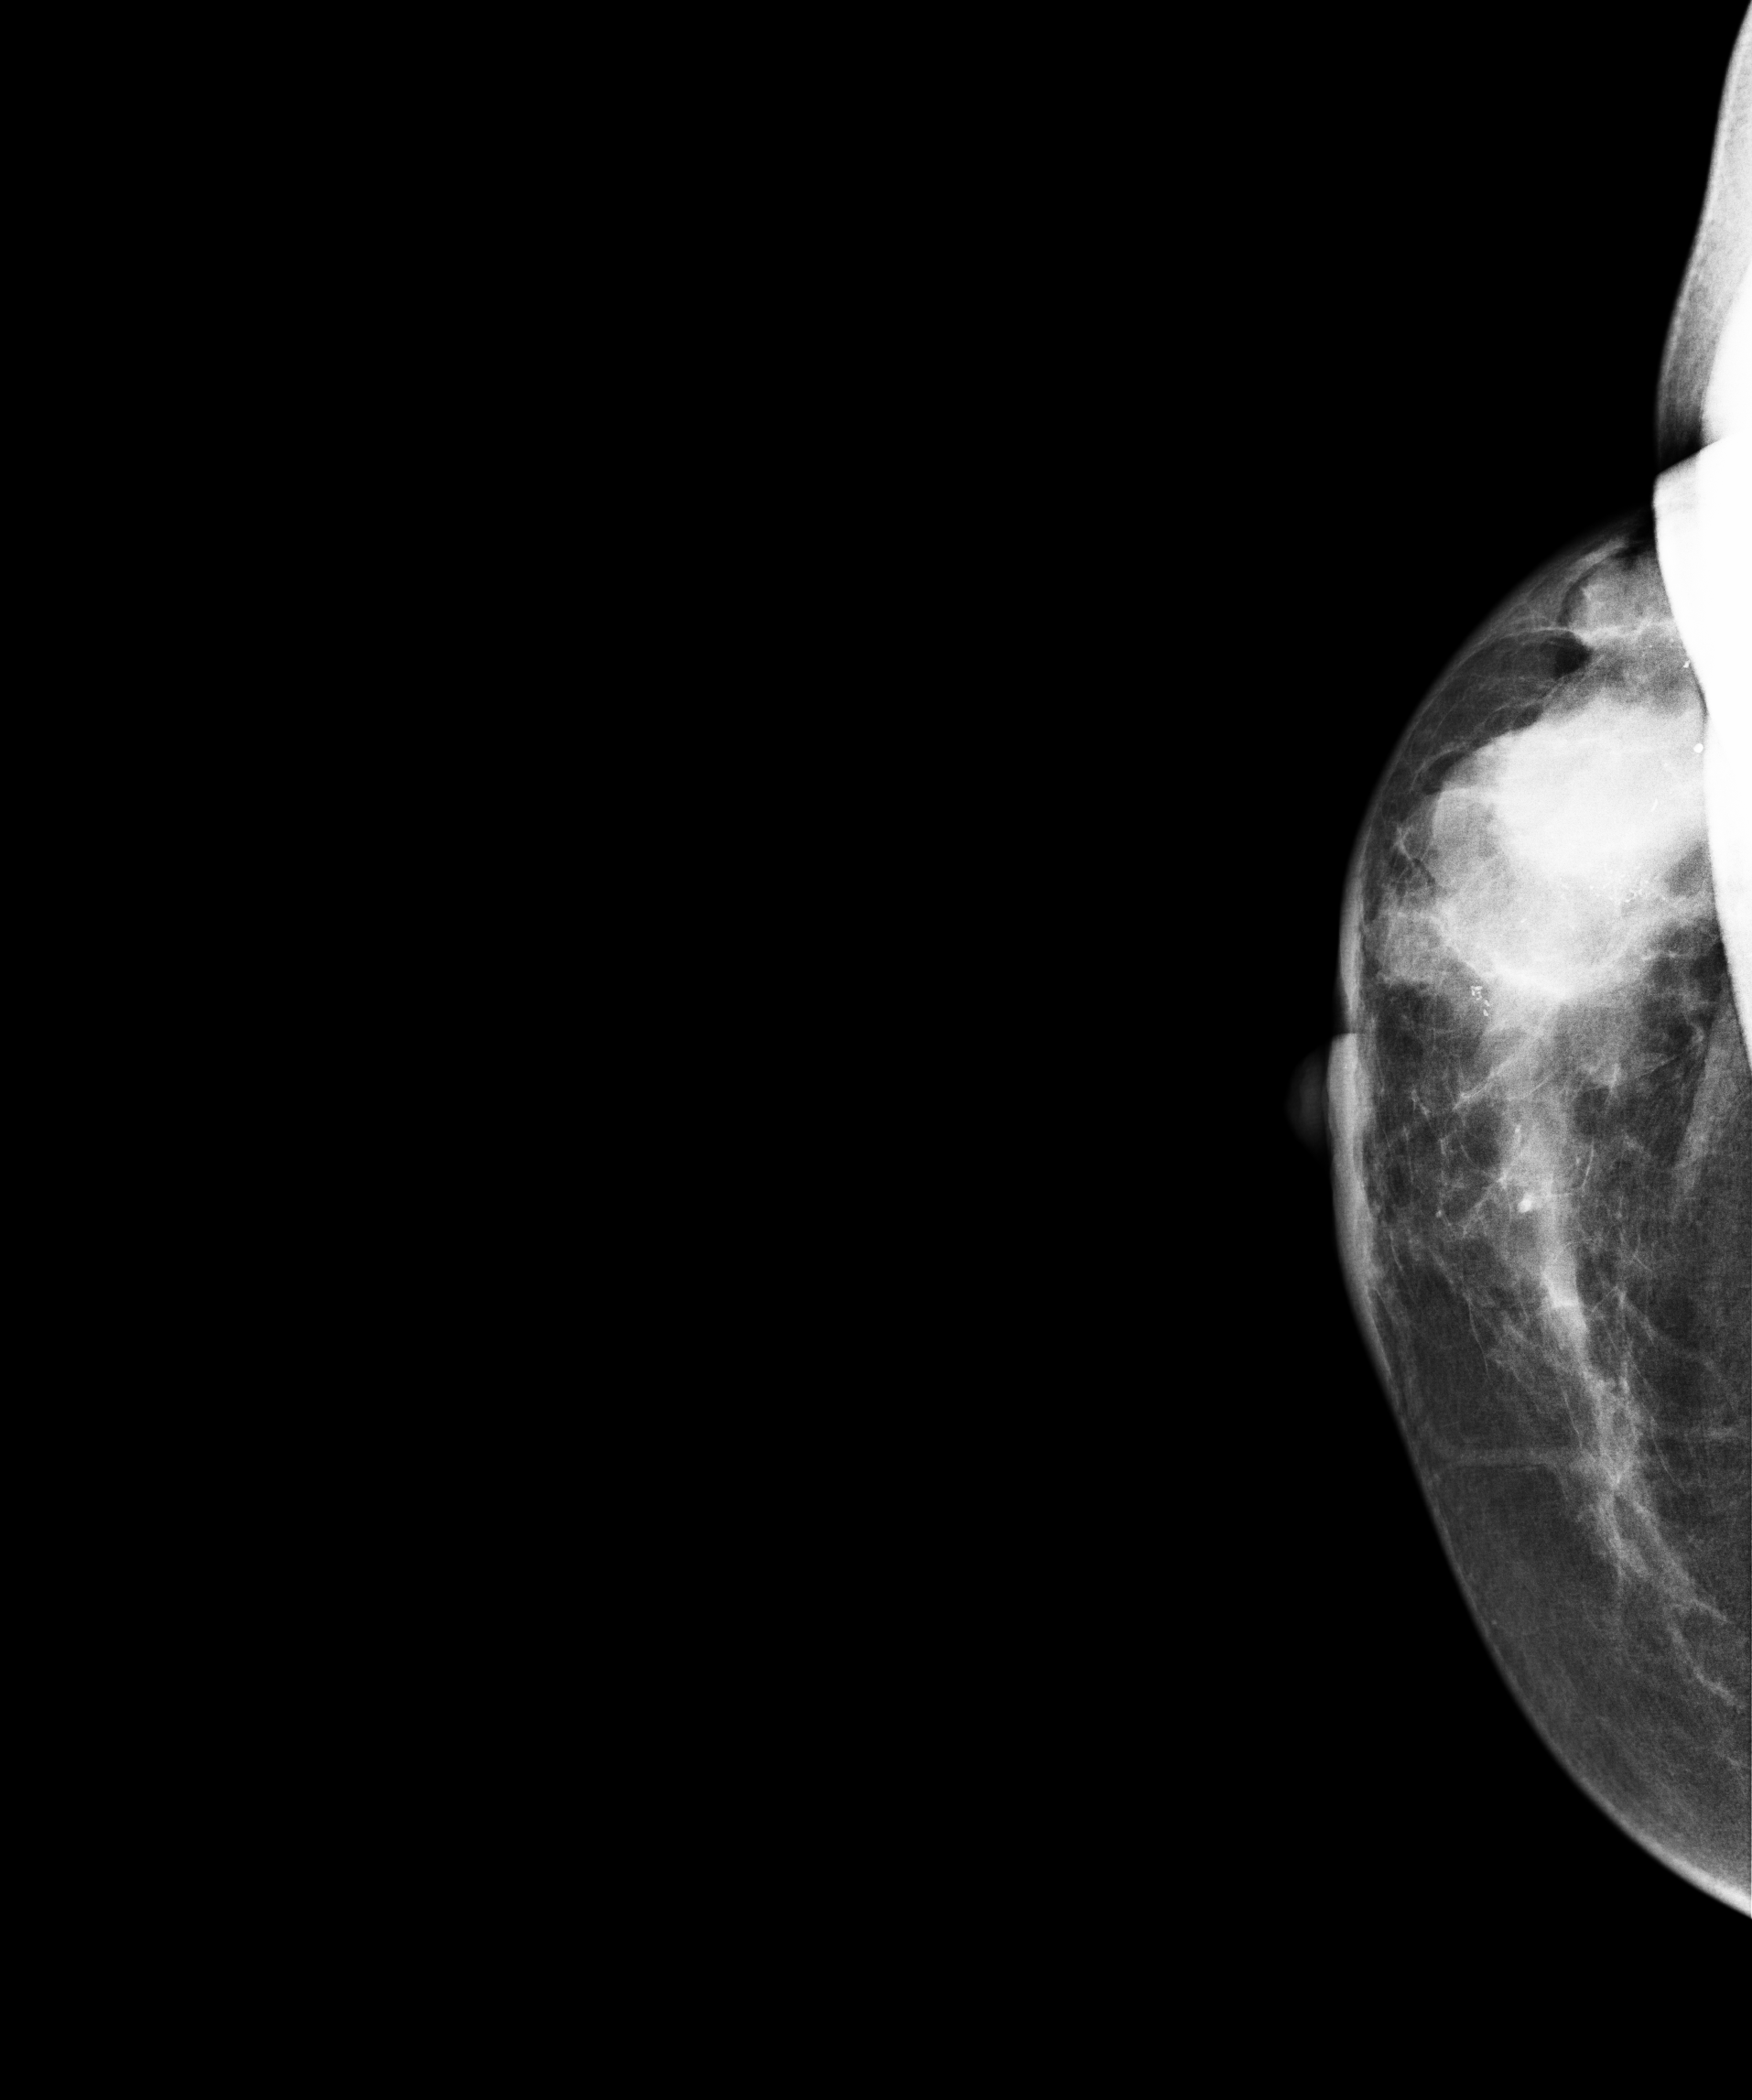
Right-breast mammogram, CC. 69-year-old patient.
This breast has a mass and calcifications, histologically confirmed malignant.